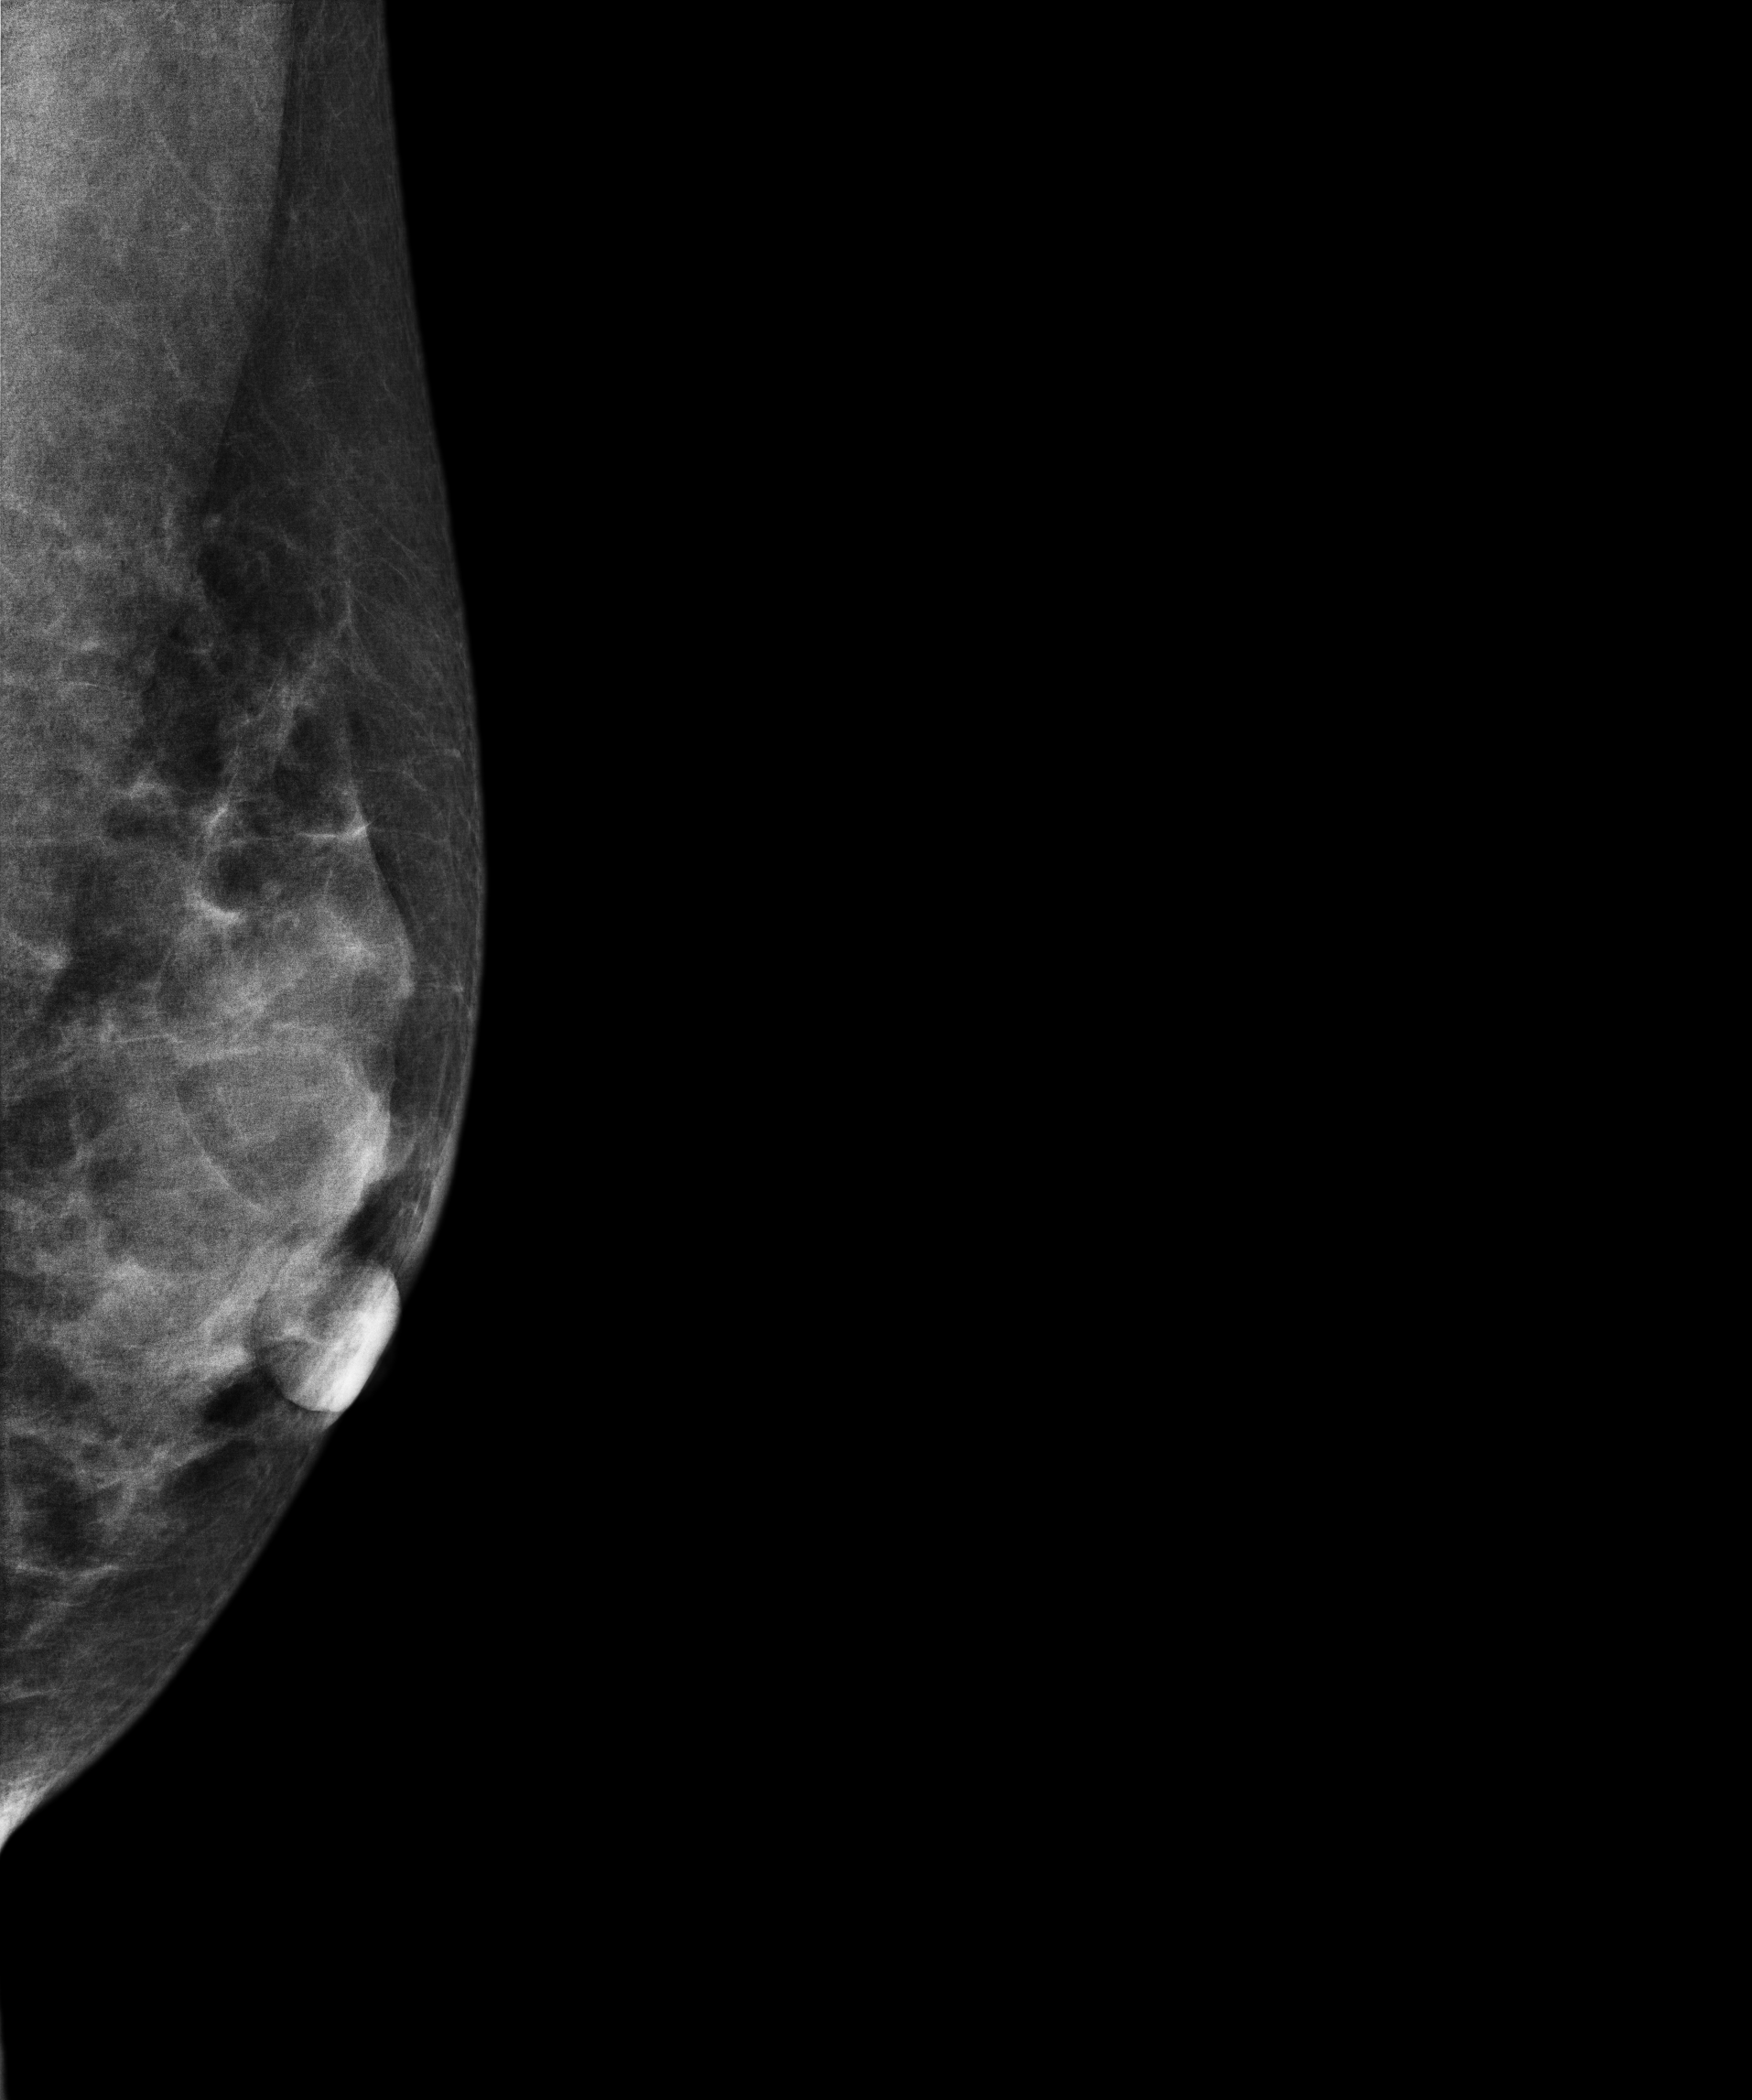
Left-breast mammogram, MLO. Patient age 35.
Contralateral breast — no documented abnormality on this side.